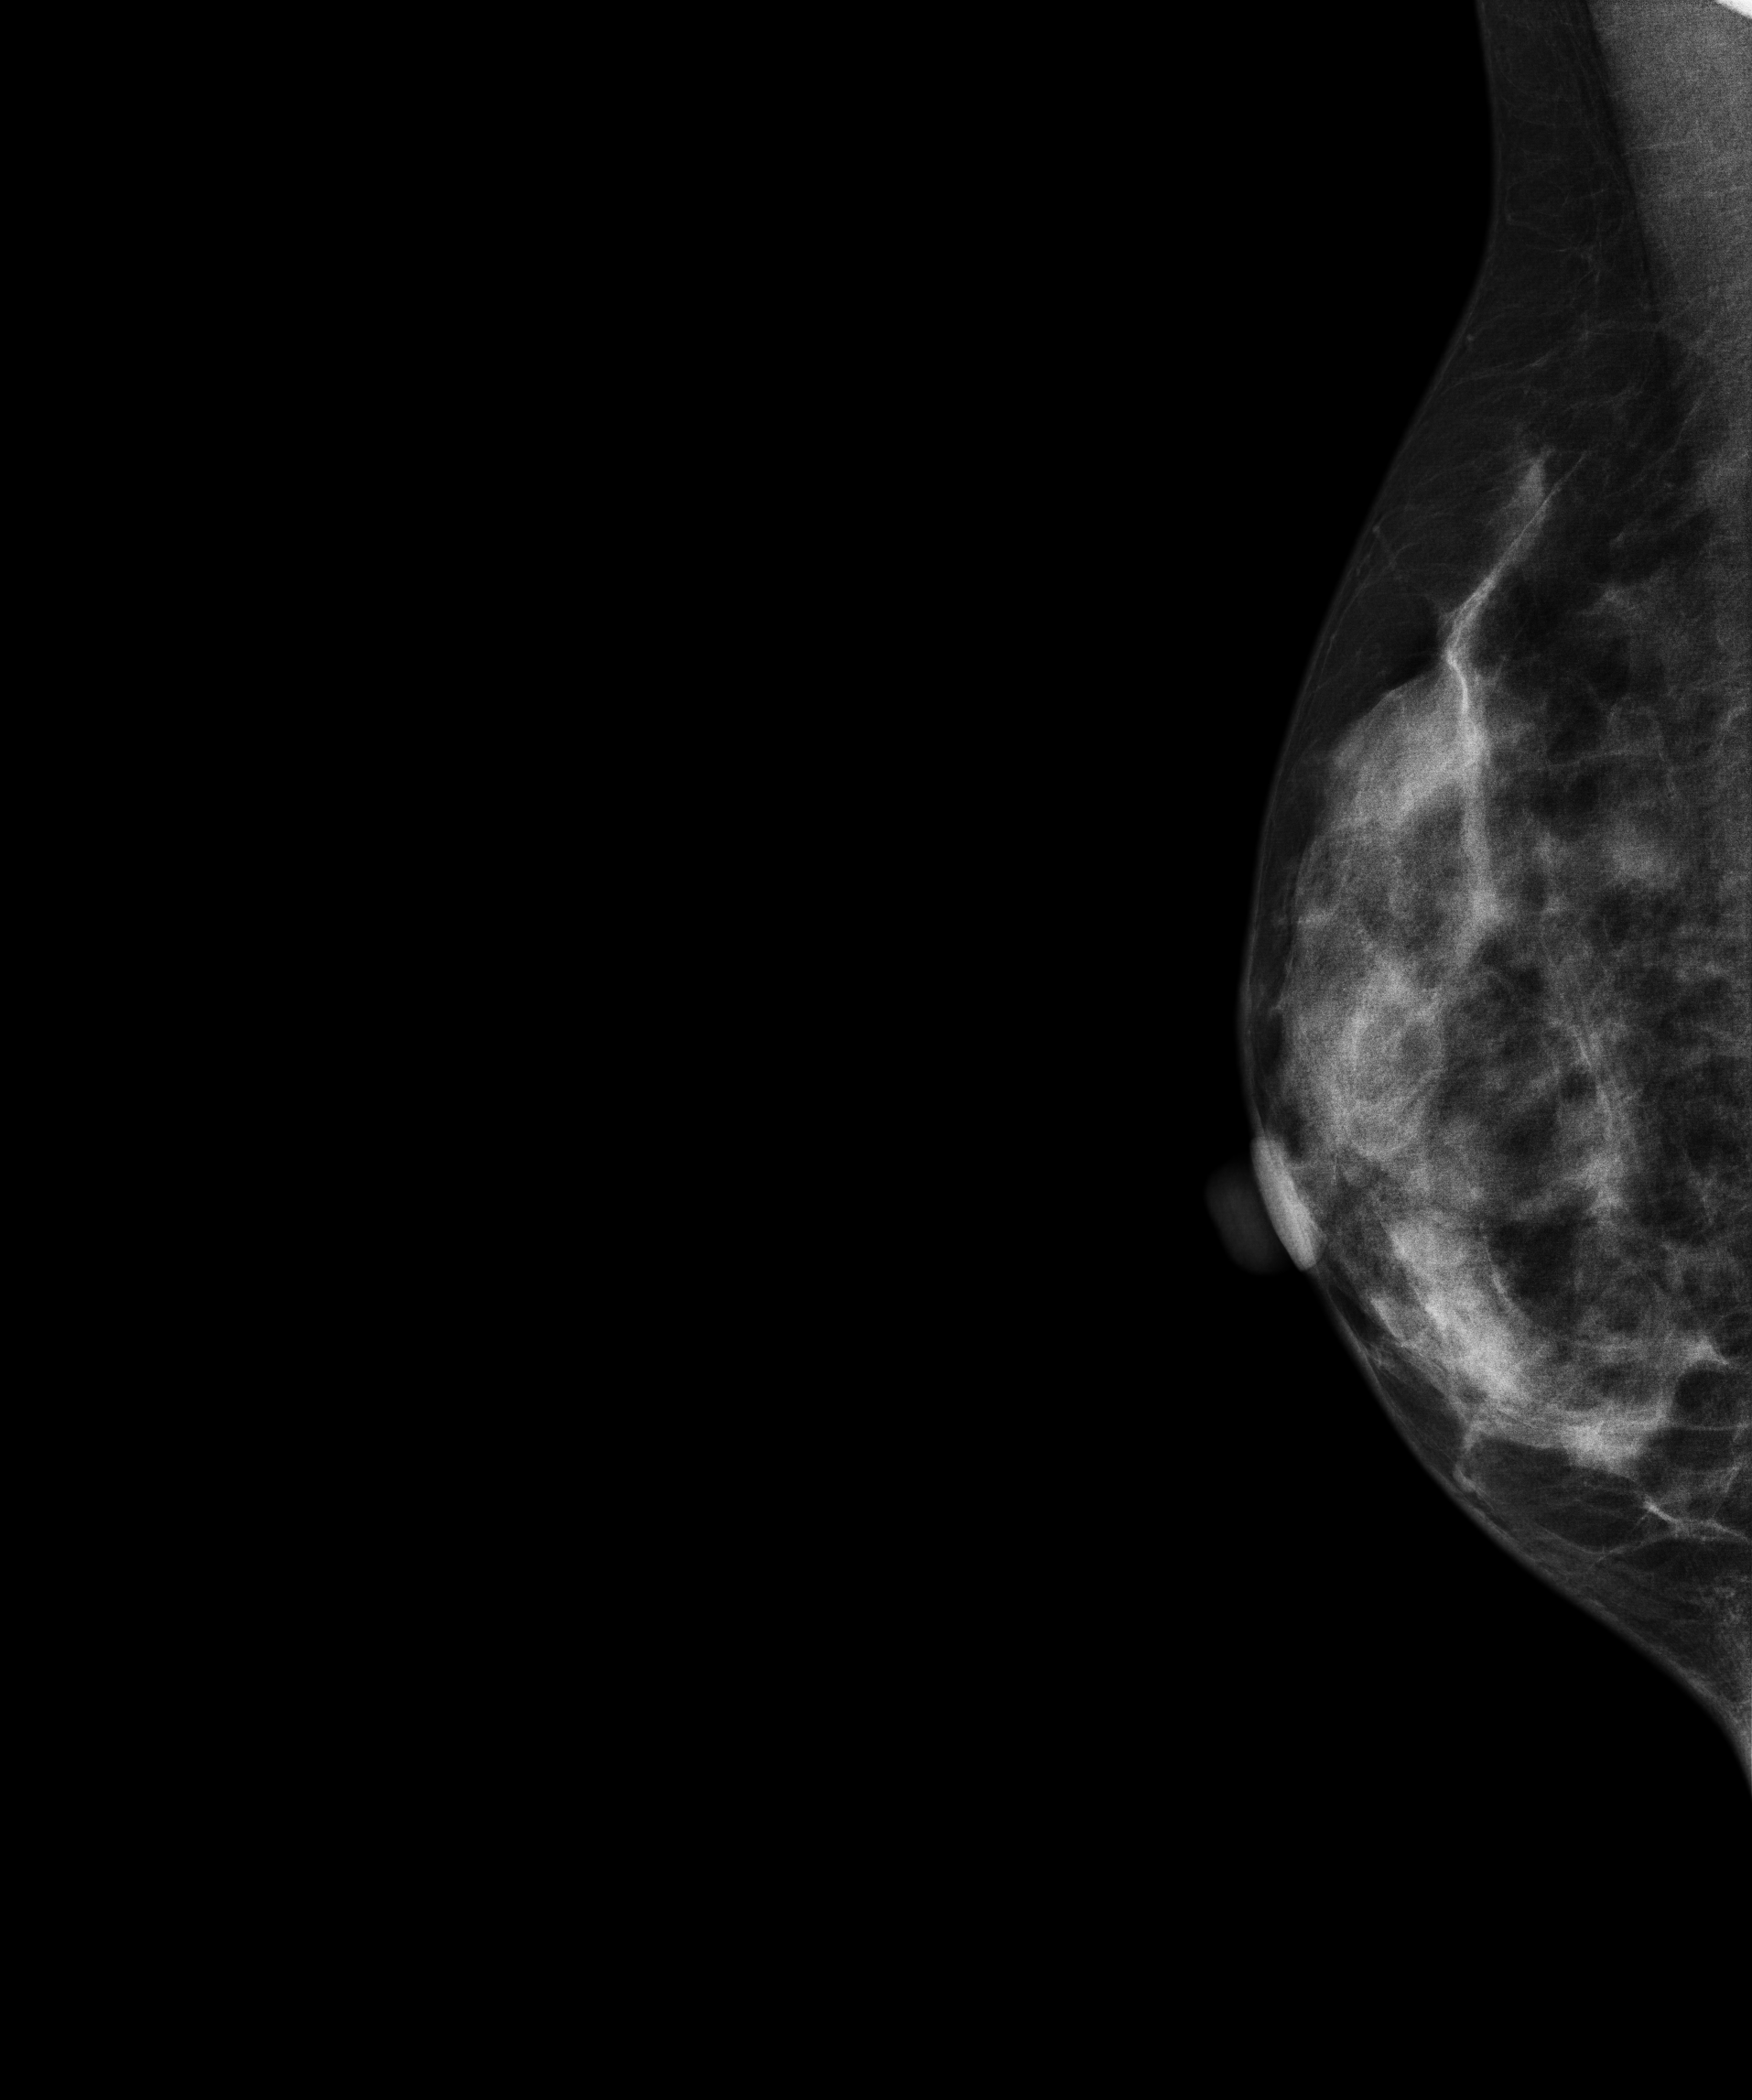
MLO mammogram of the right breast. Patient age 45.
Contralateral breast — no documented abnormality on this side.